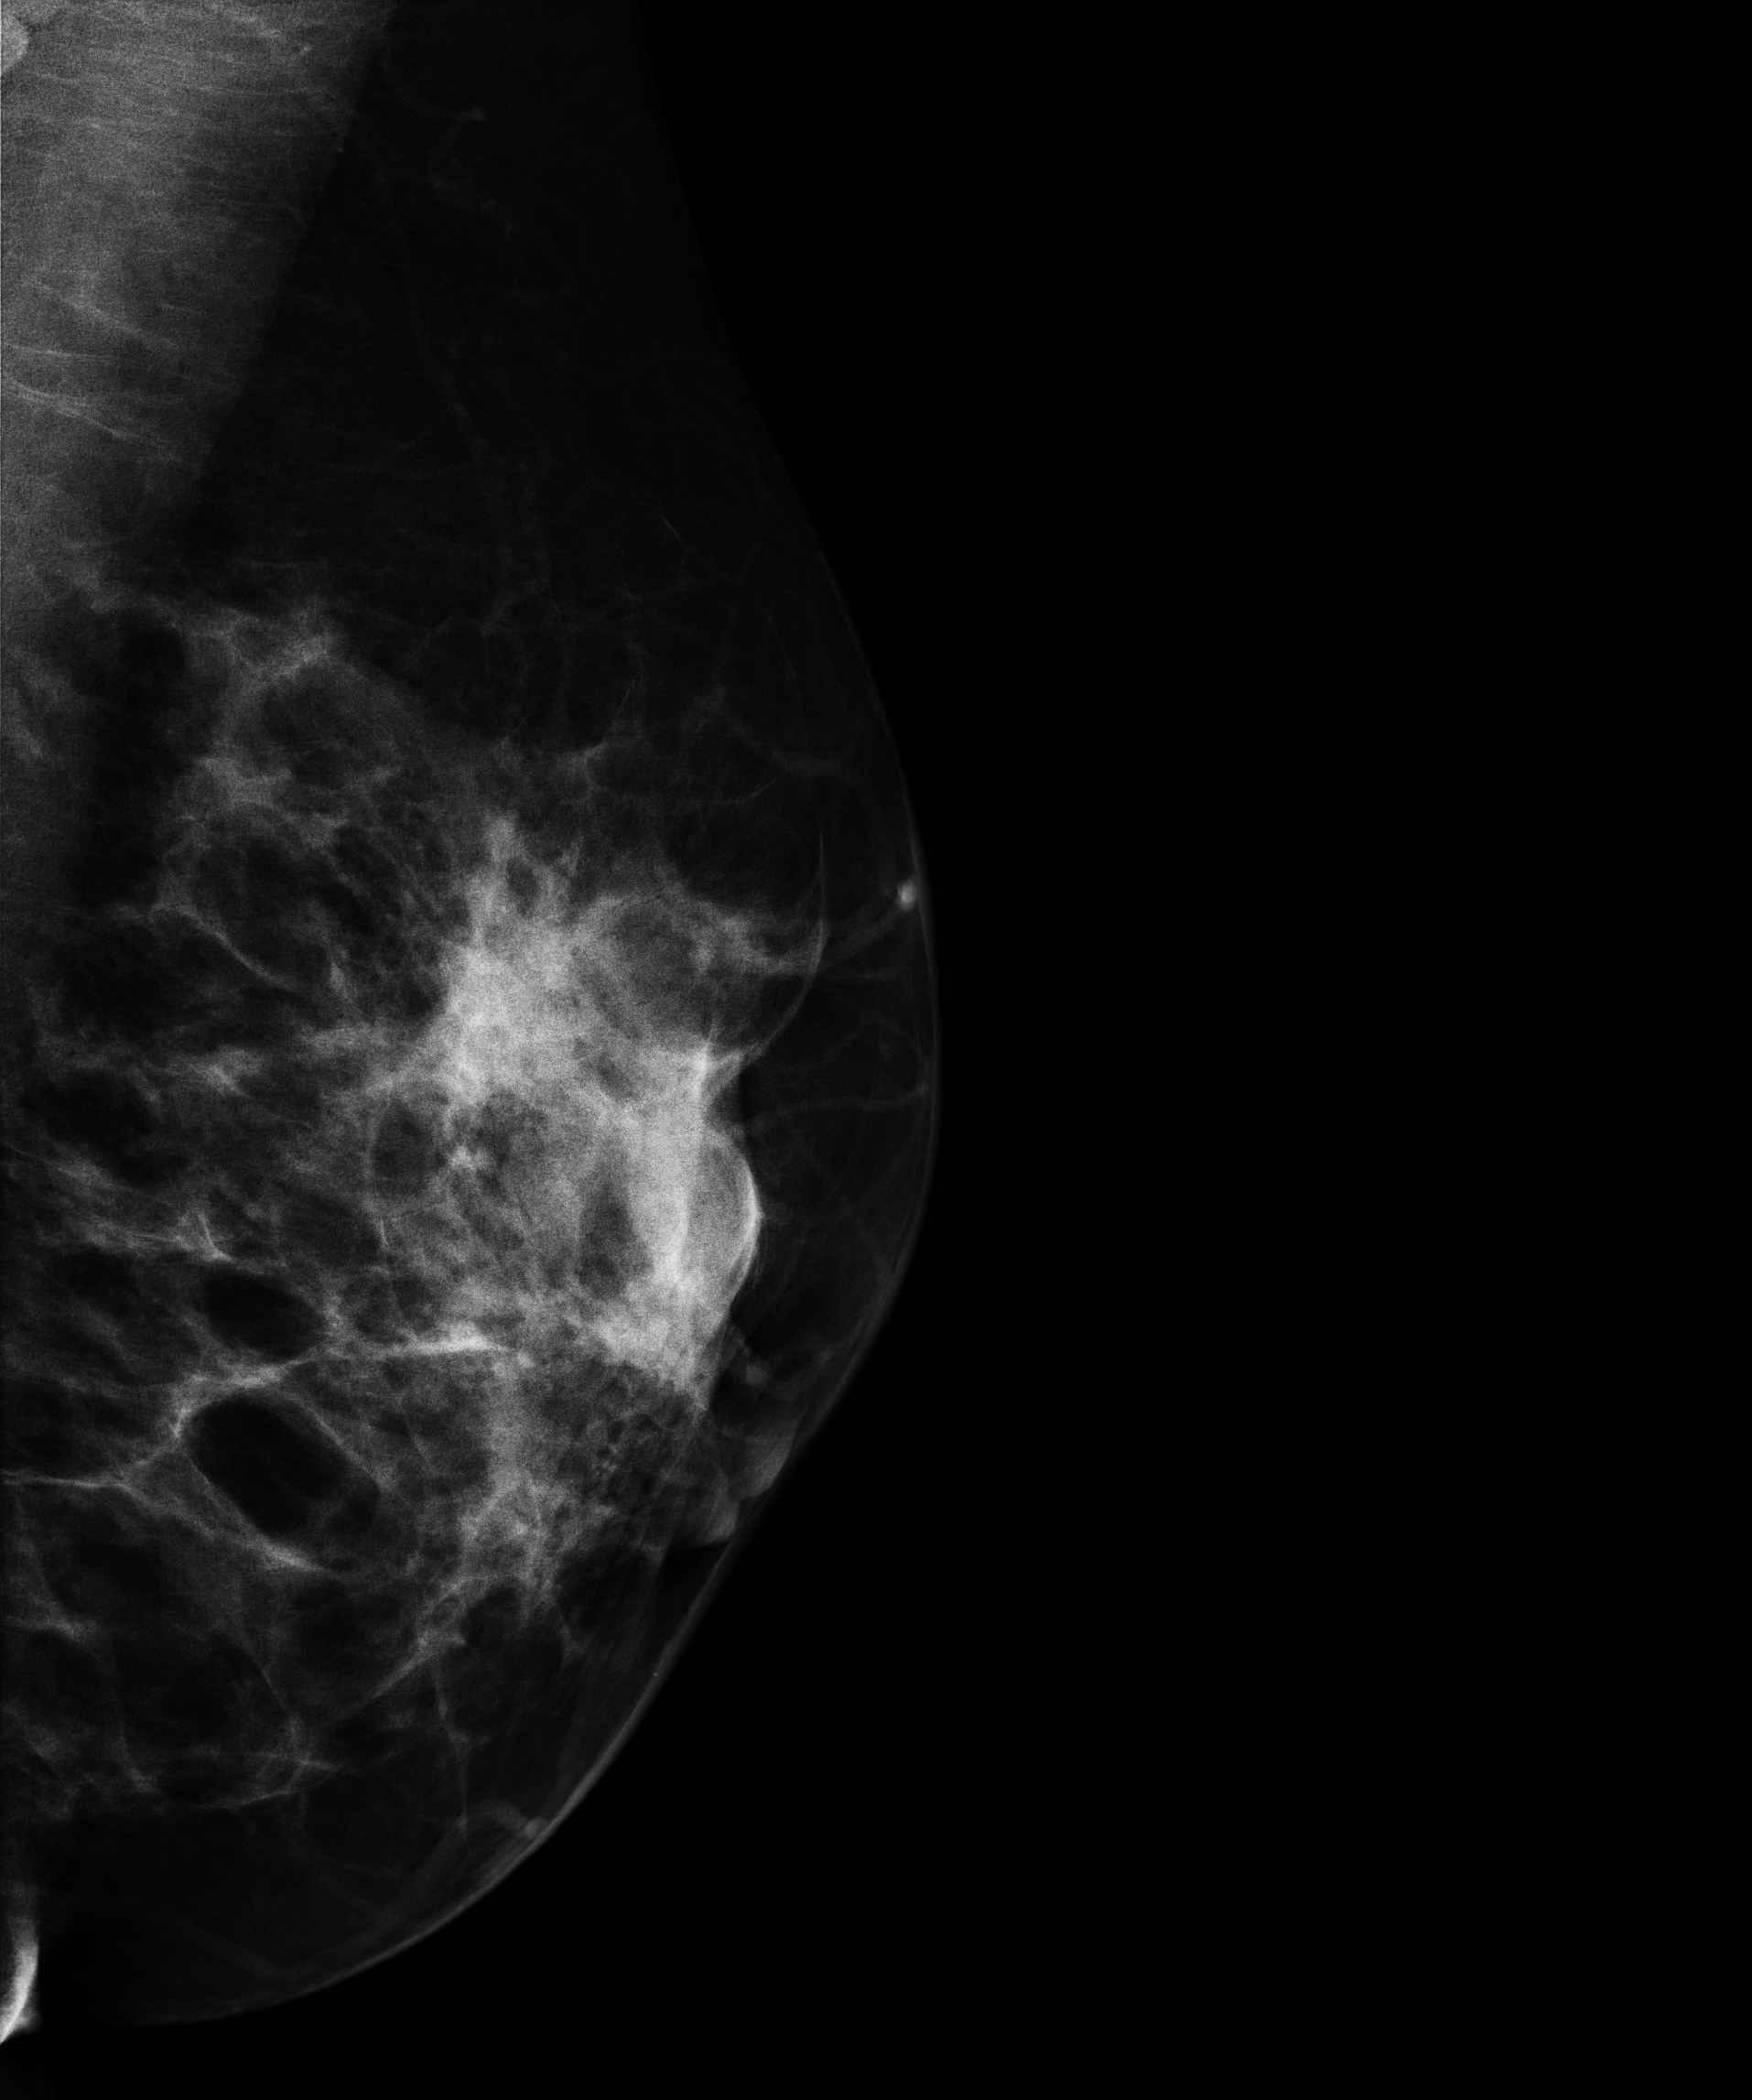
Digital mammography. Left breast, medio-lateral oblique projection. Patient age 38.
This breast has a mass, biopsy-proven benign.